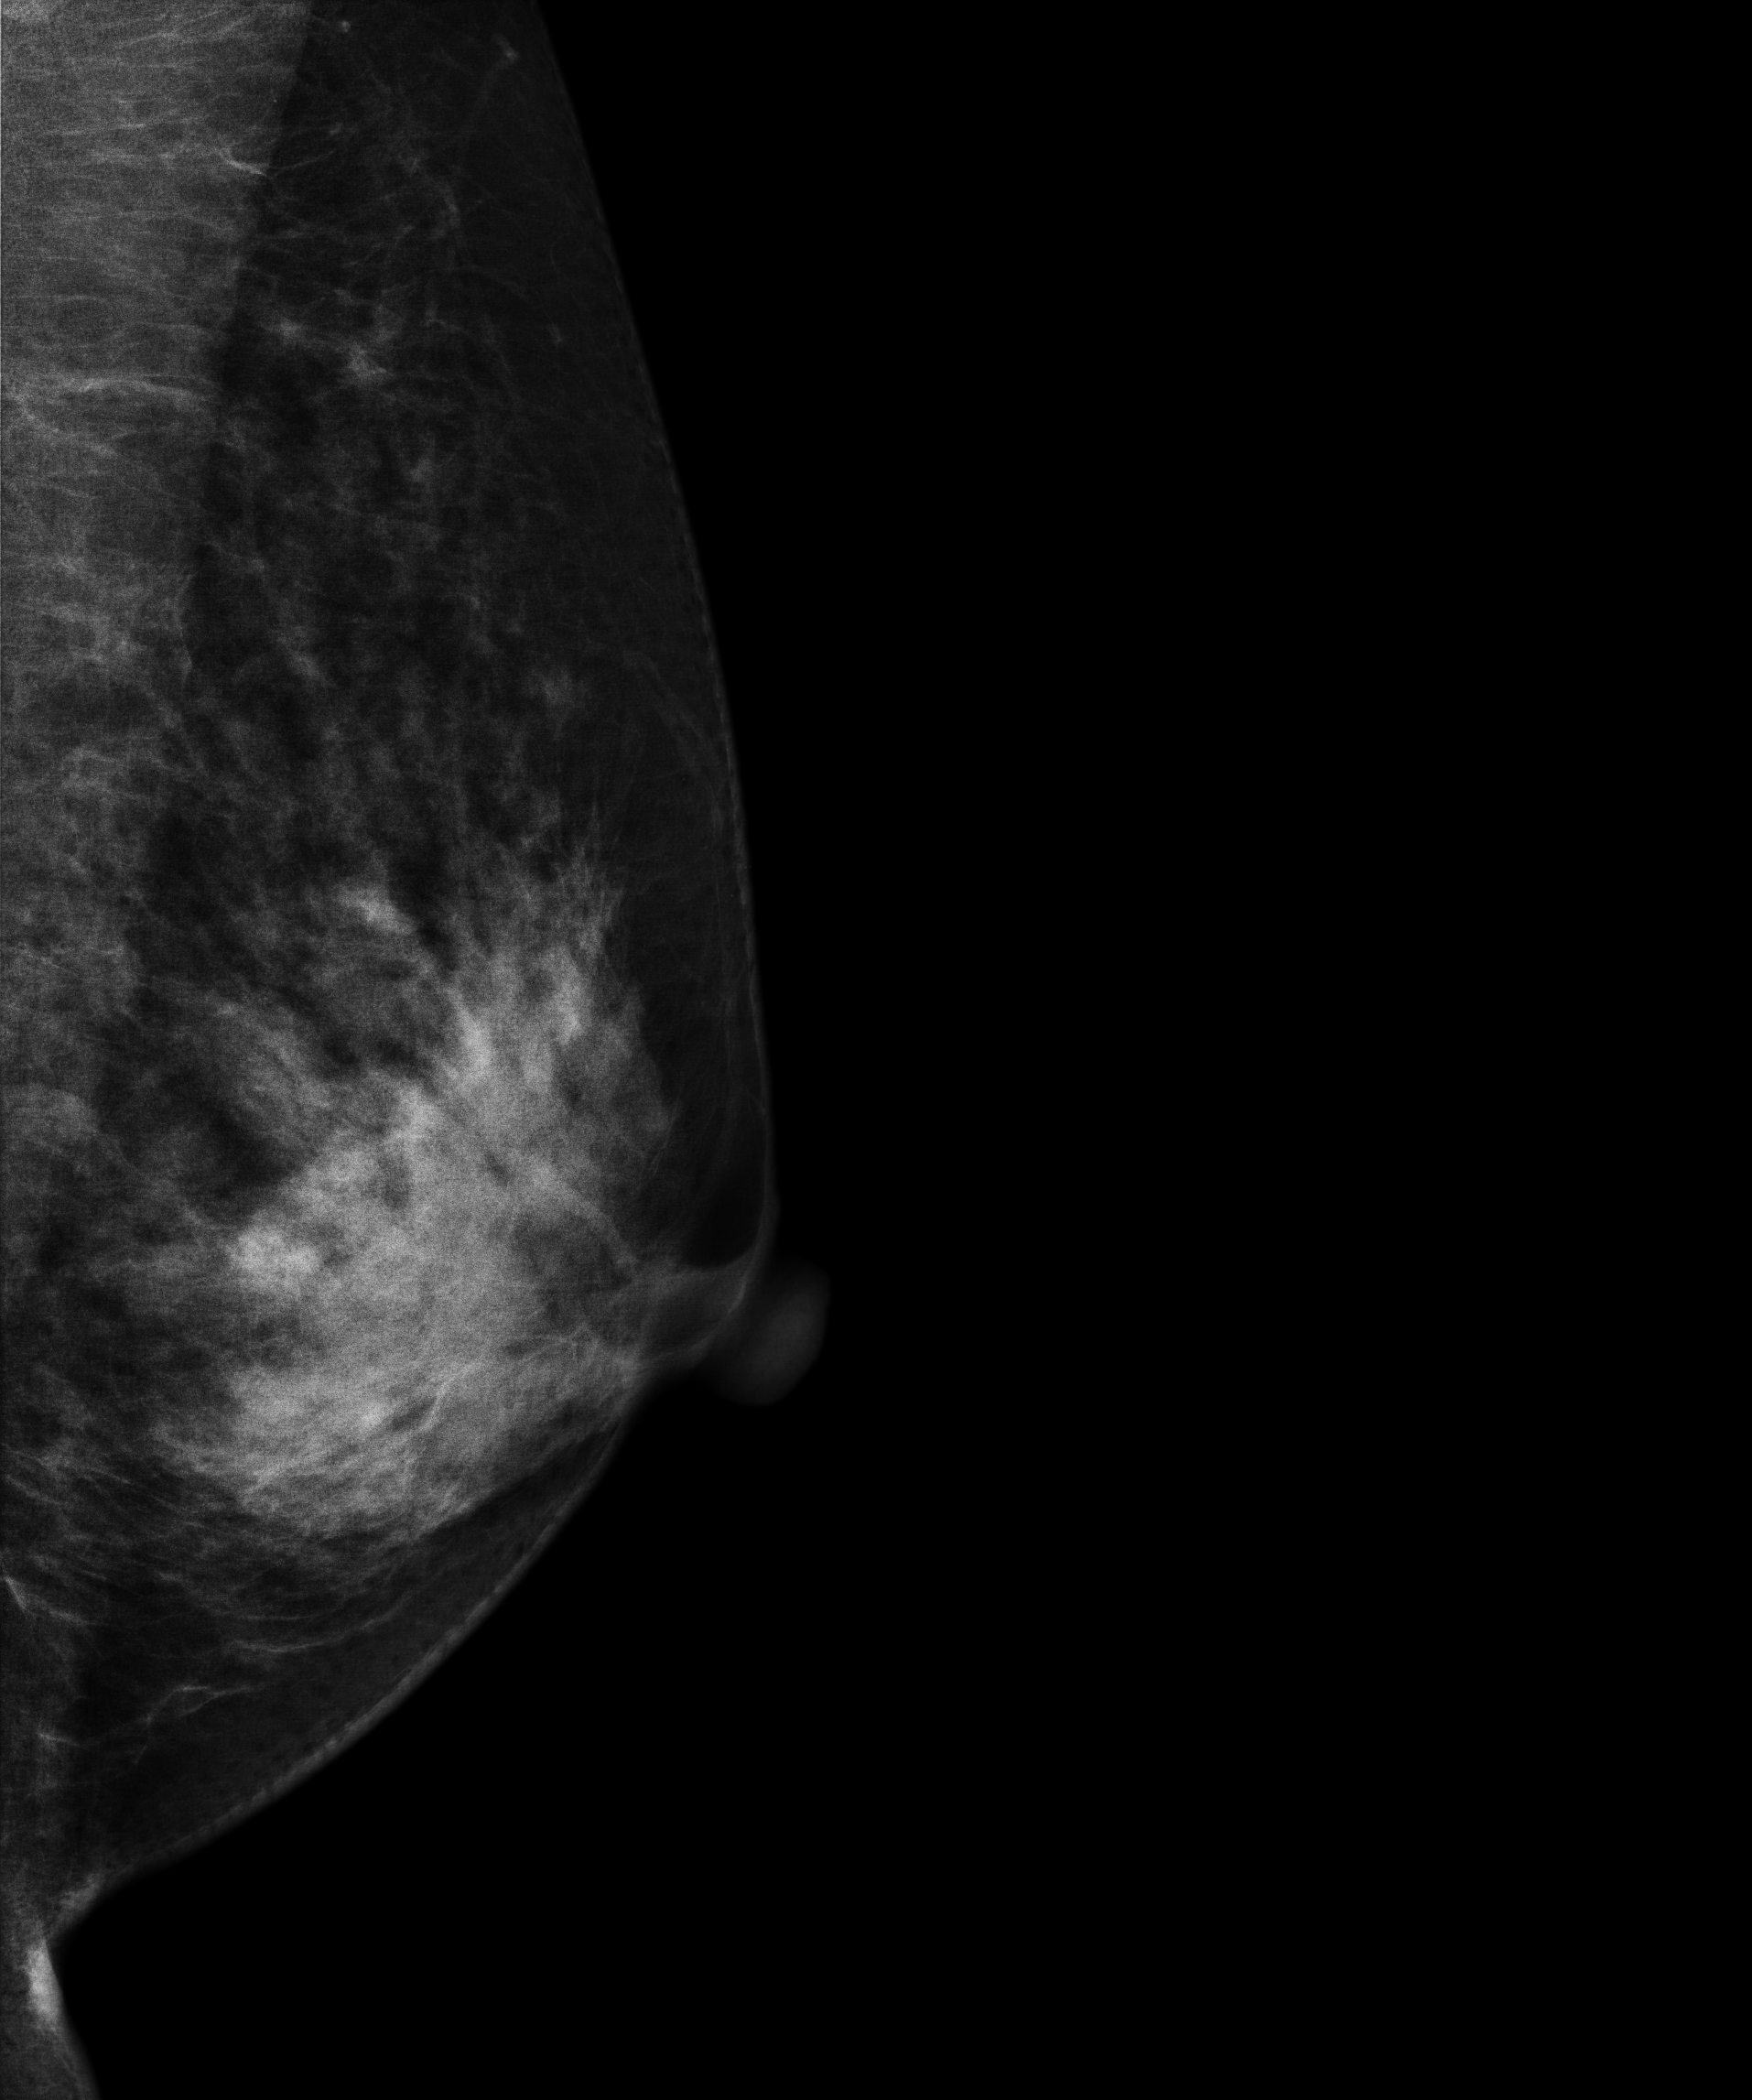
Digital mammography. Left breast, medio-lateral oblique projection. 38 y/o patient.
This breast has a mass, biopsy-proven malignant.